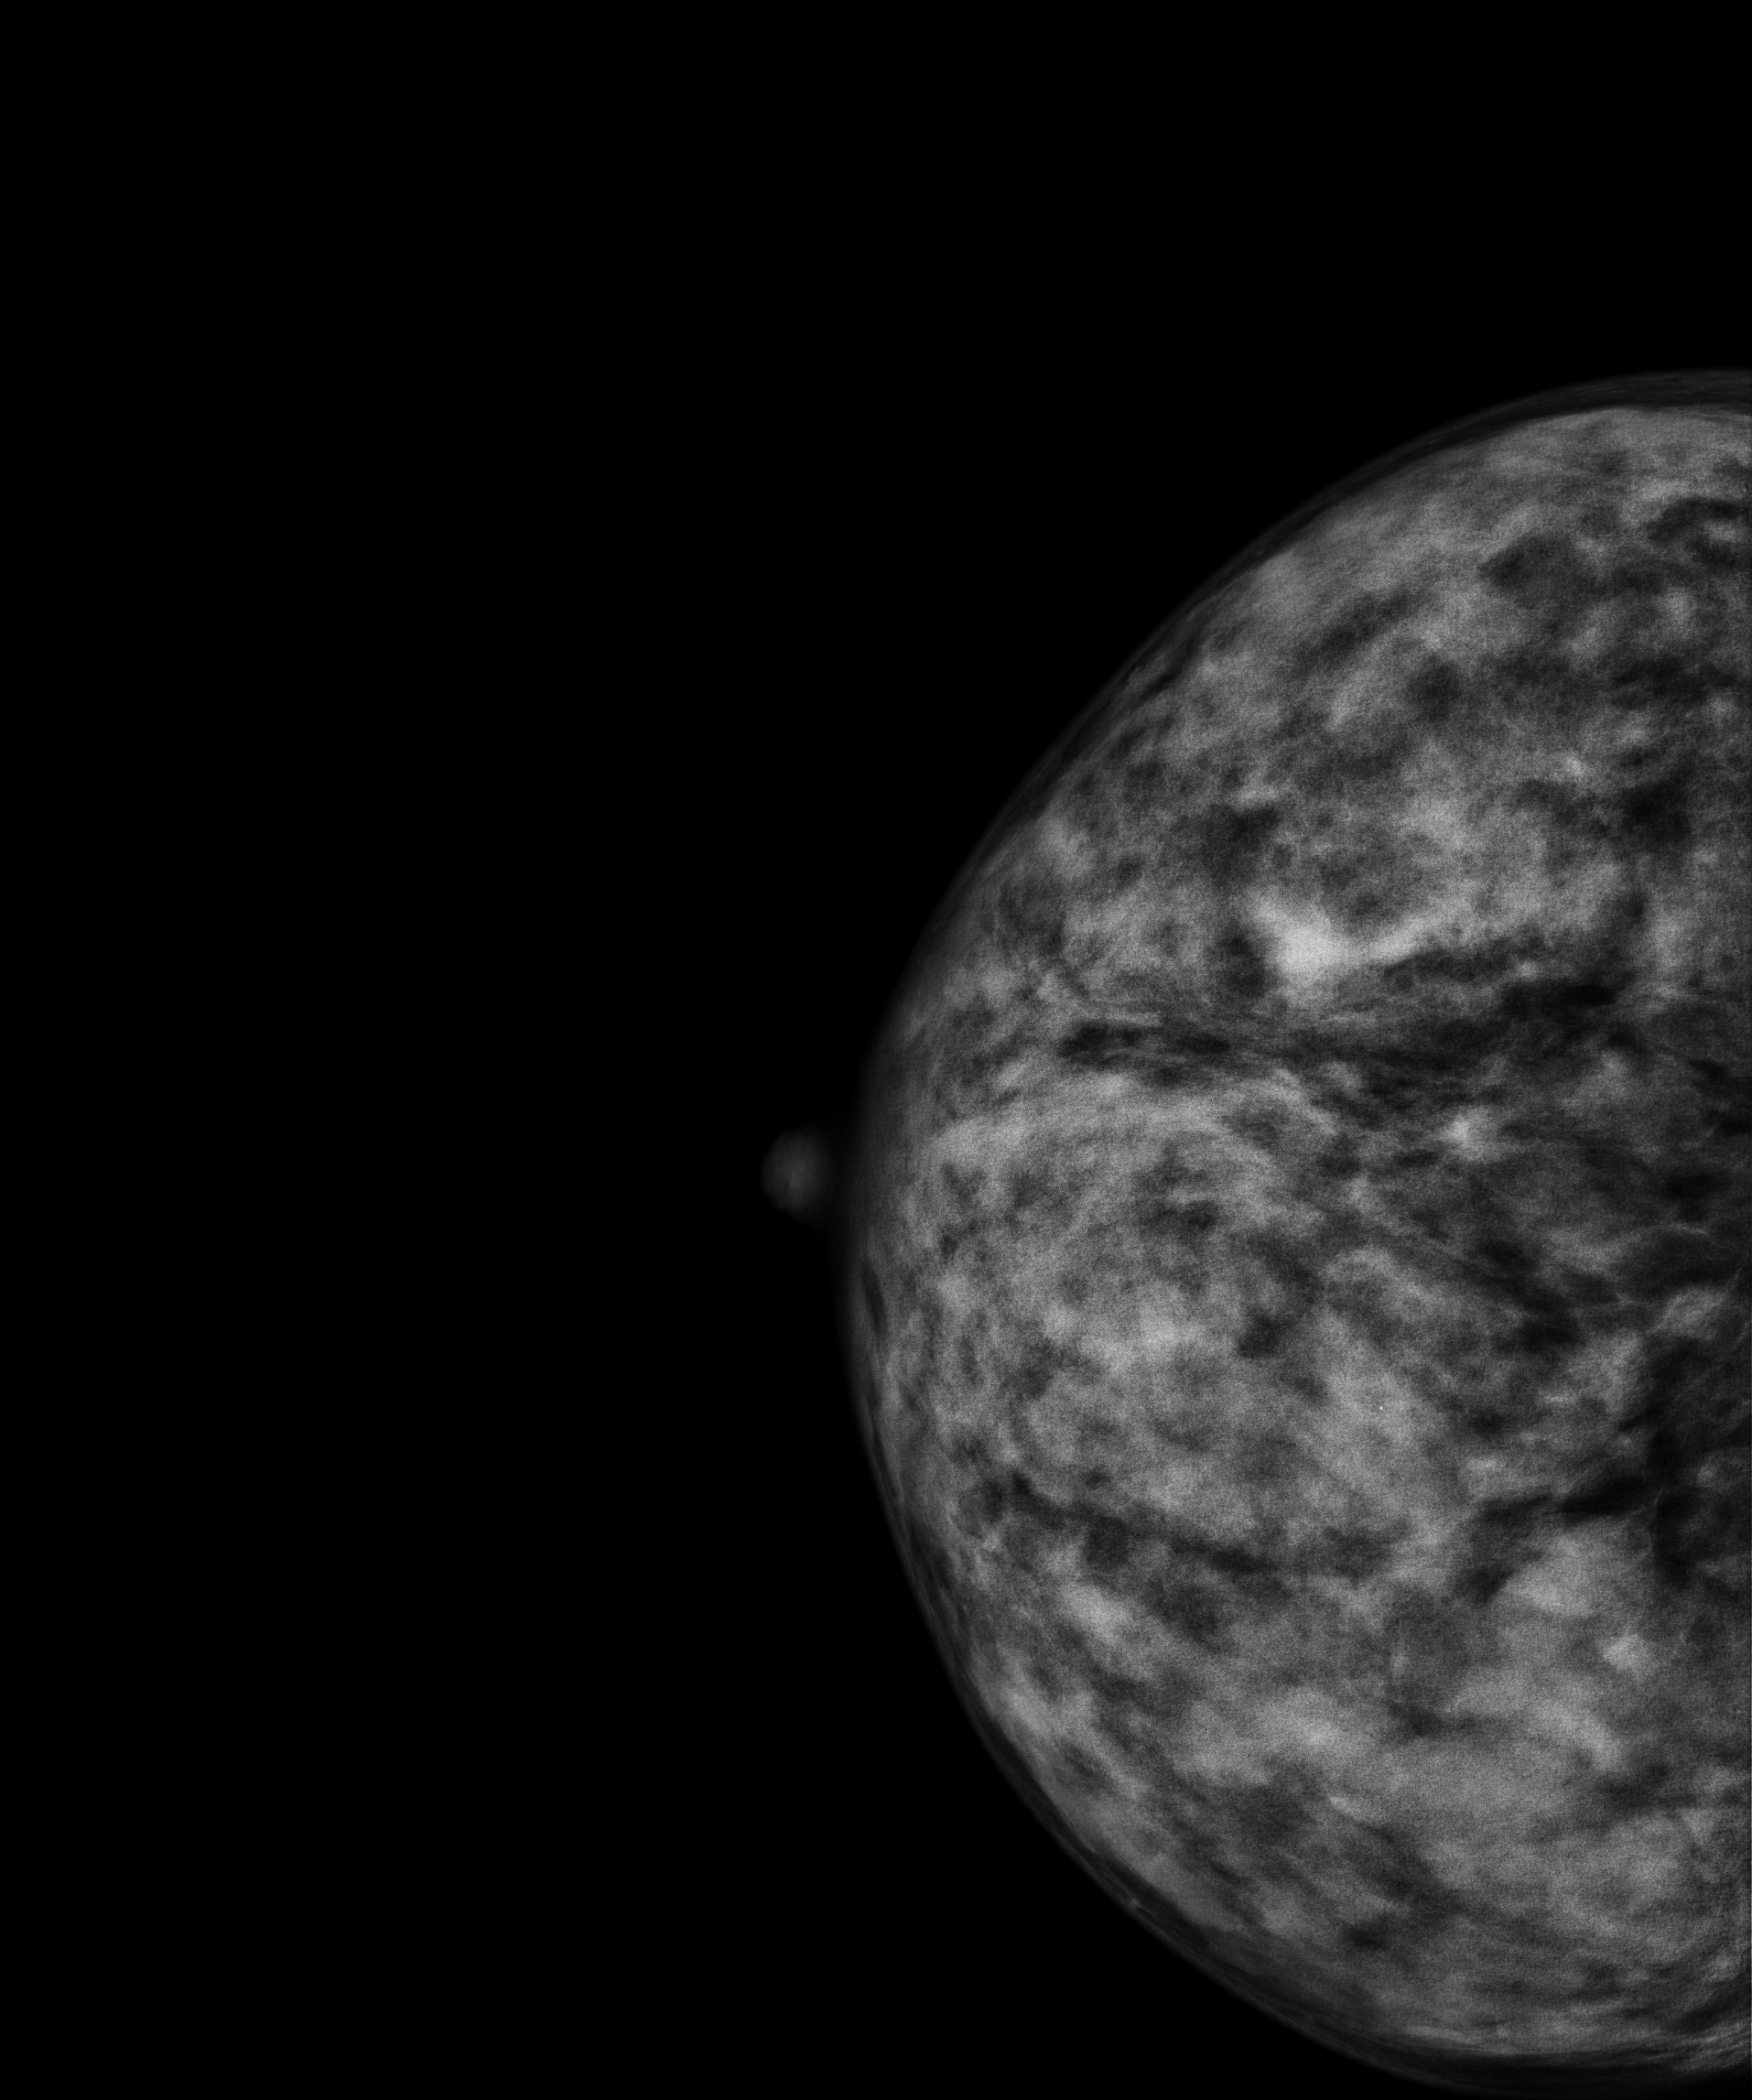
Digital mammography. Right breast, cranio-caudal projection. 41-year-old patient.
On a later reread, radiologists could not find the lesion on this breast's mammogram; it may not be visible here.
This breast has a mass and calcifications, pathology-confirmed benign.